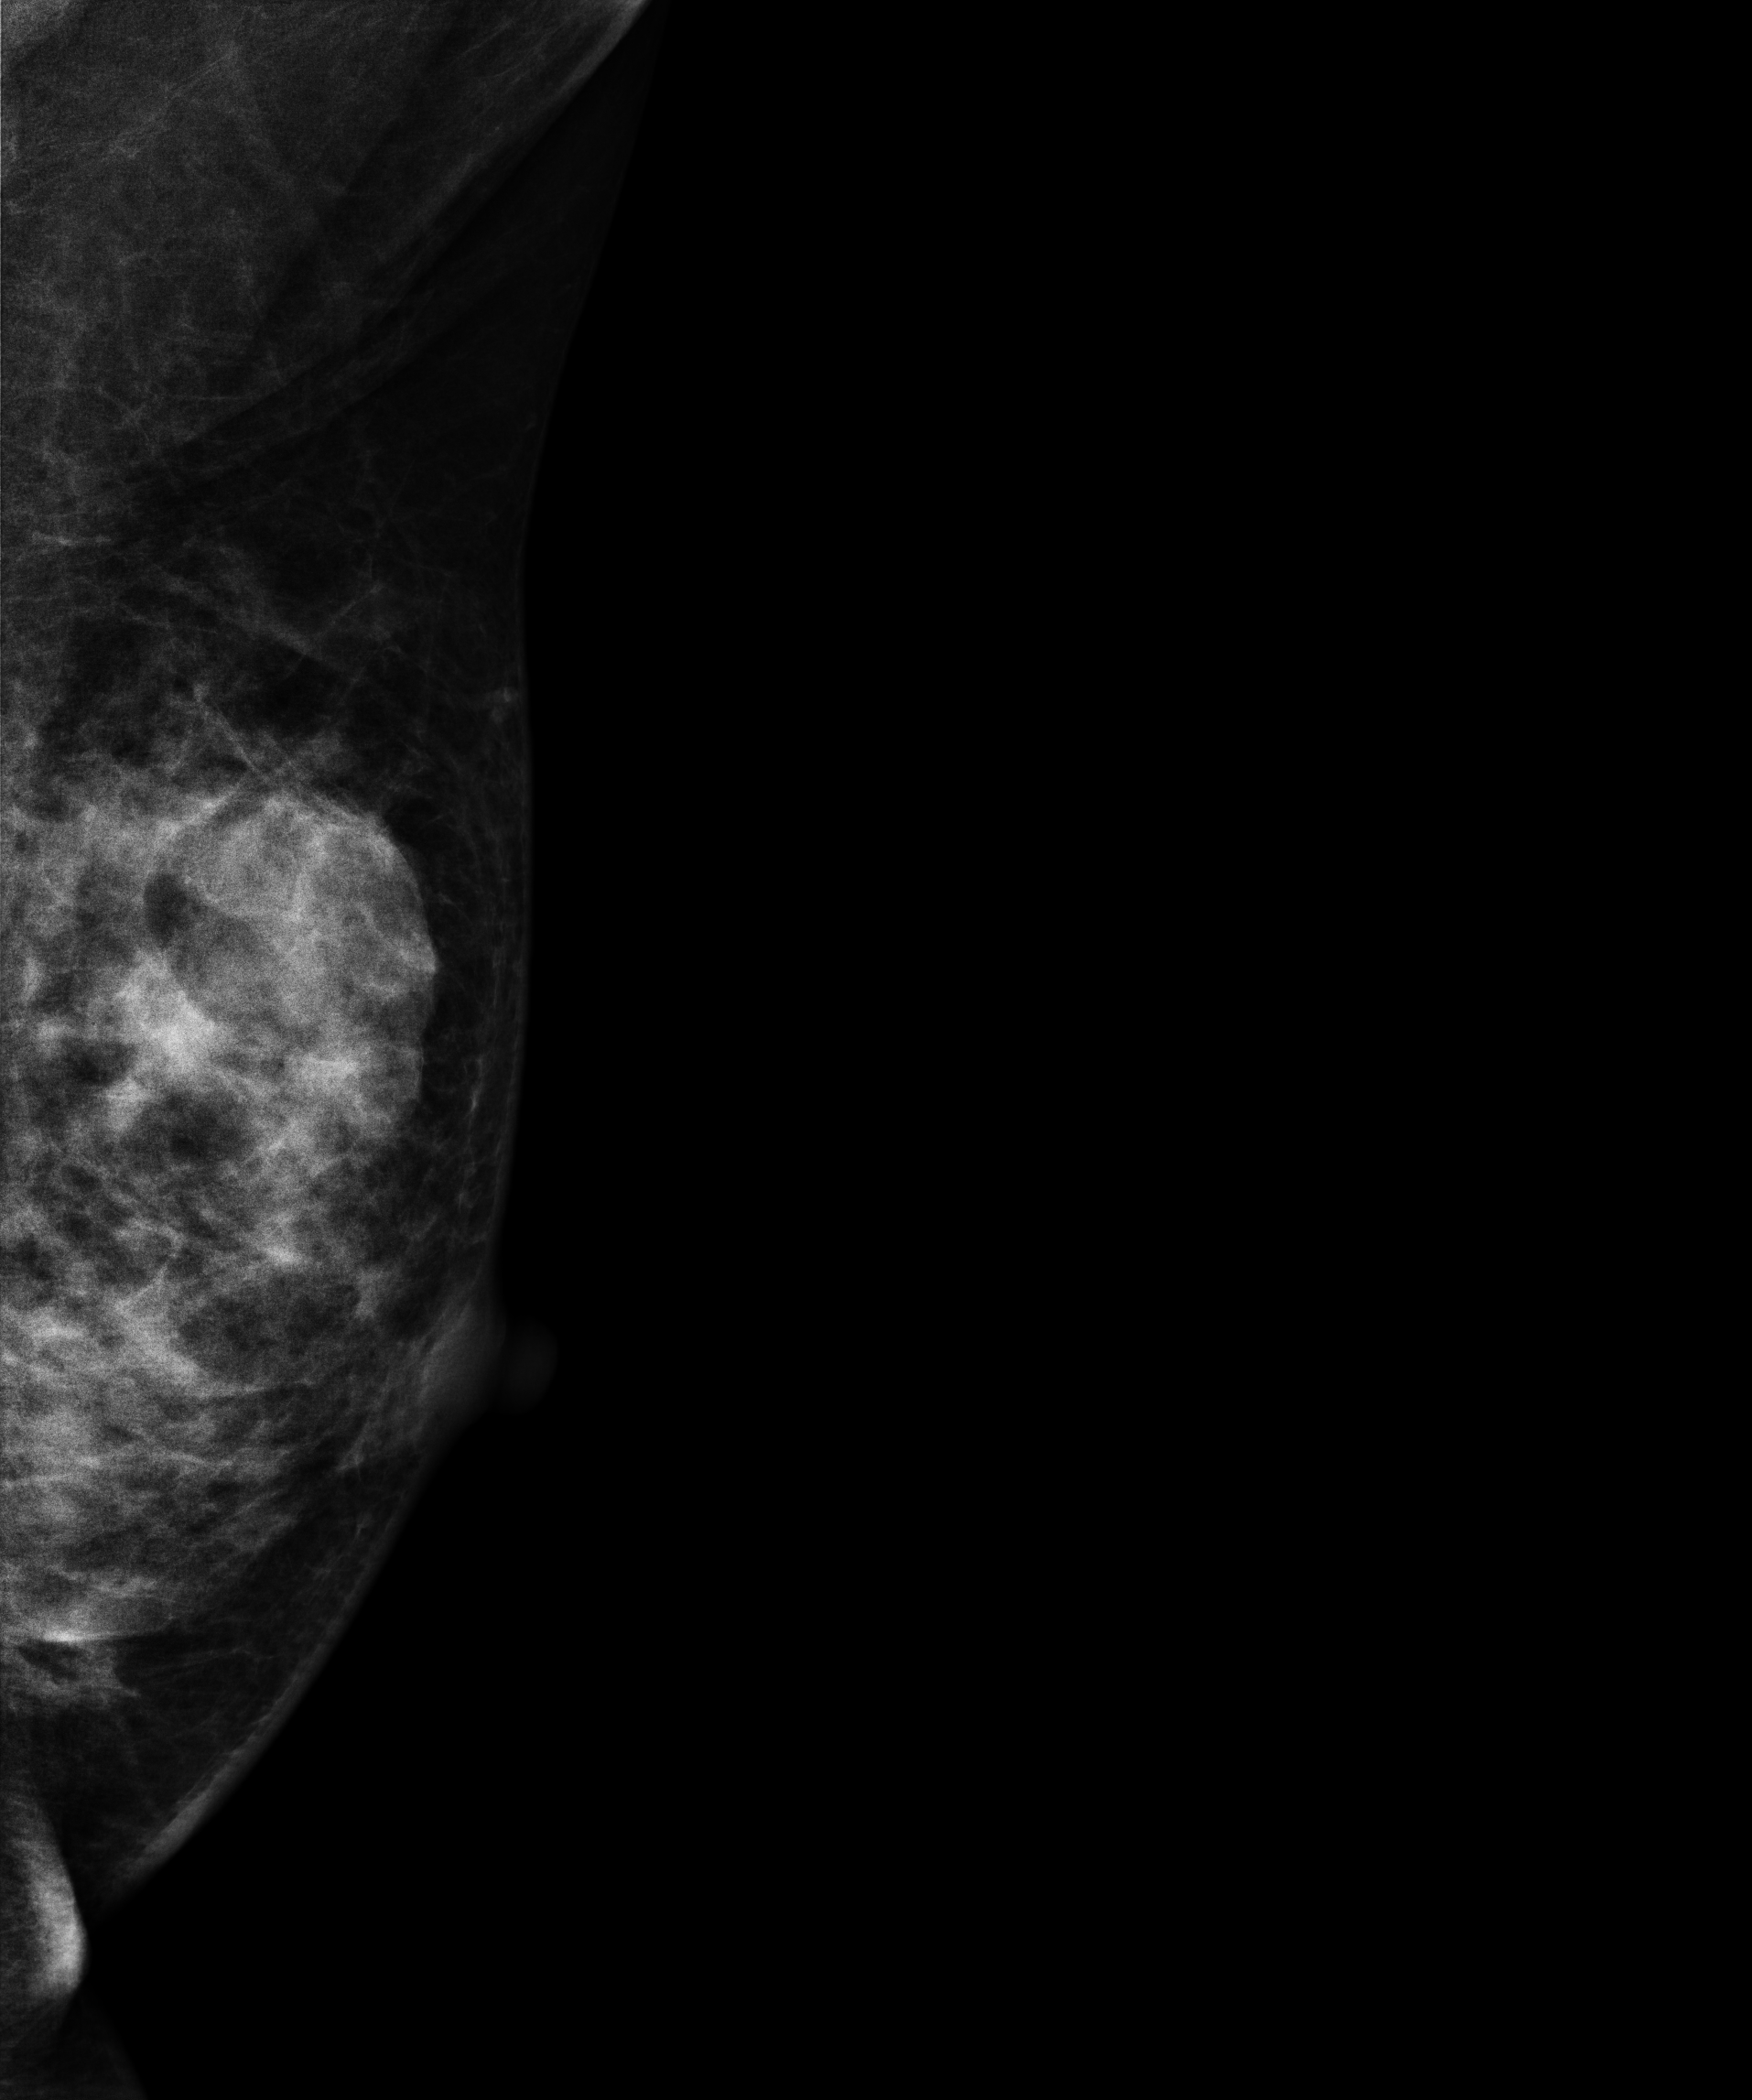
Left-breast mammogram, MLO. 43 y/o patient.
This breast has a mass, pathology-confirmed malignant. Molecular subtype: luminal B.